Right-breast mammogram, CC. Patient age 52.
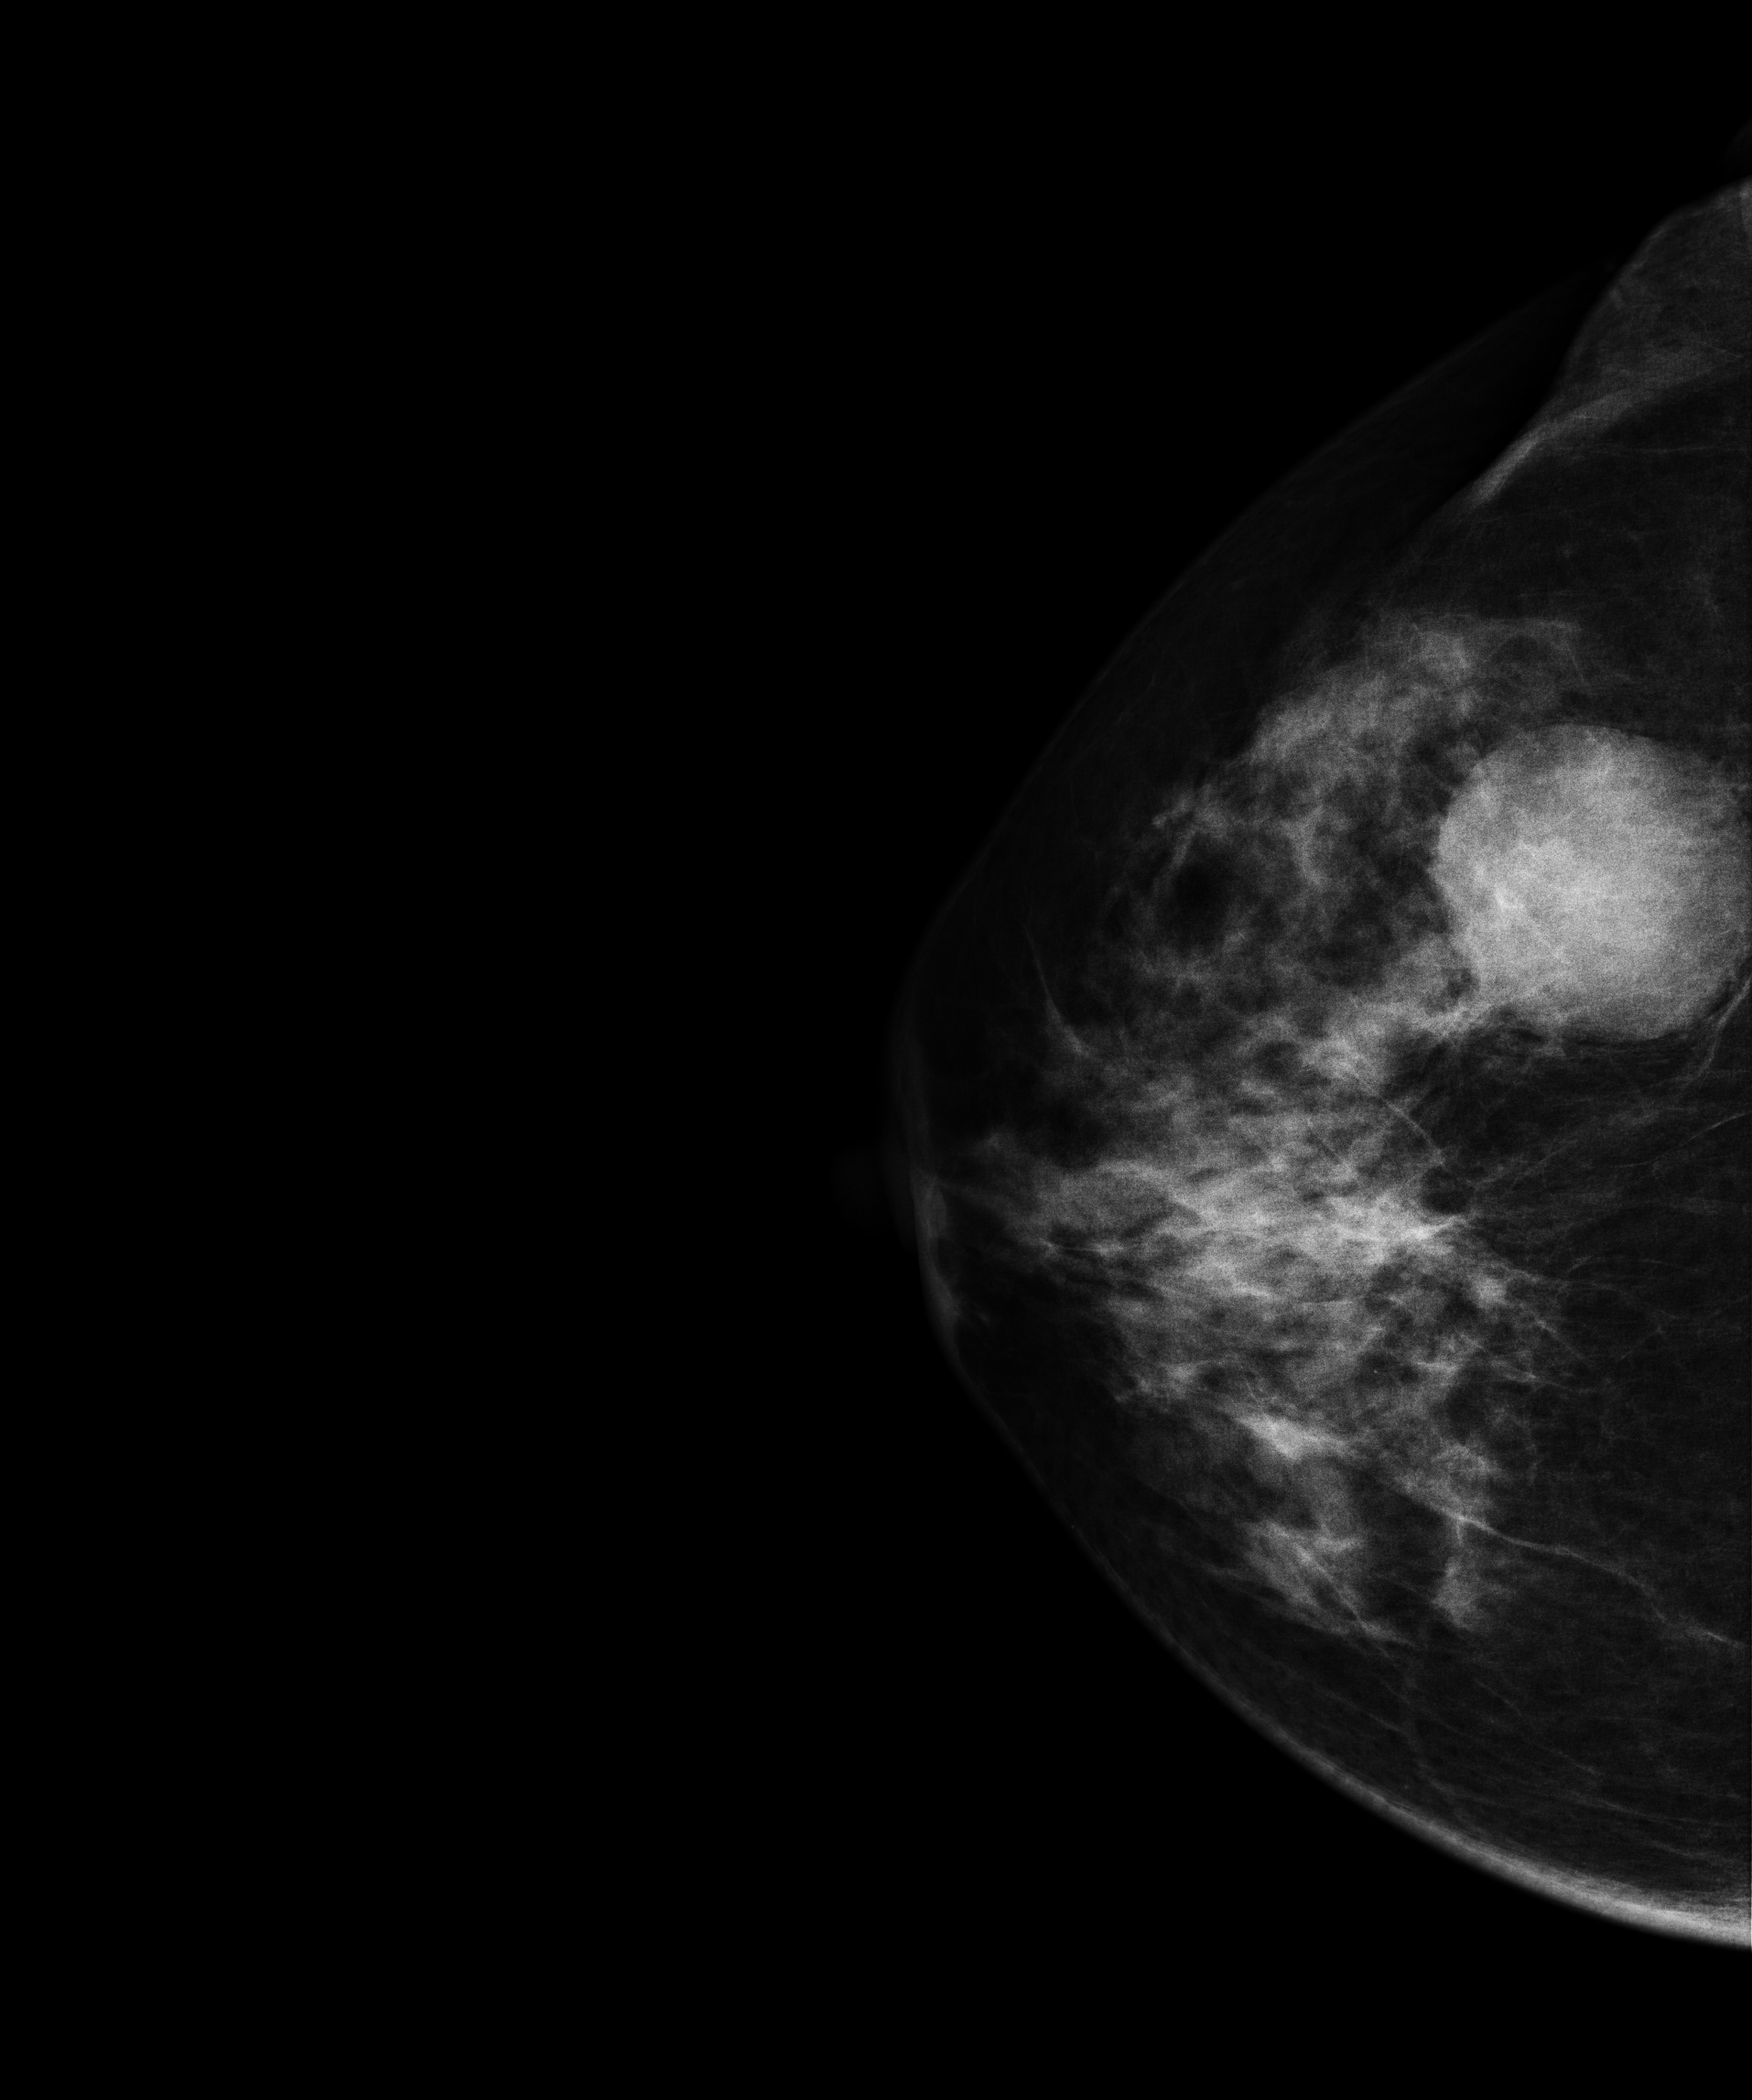
This breast has a mass, biopsy-proven malignant.